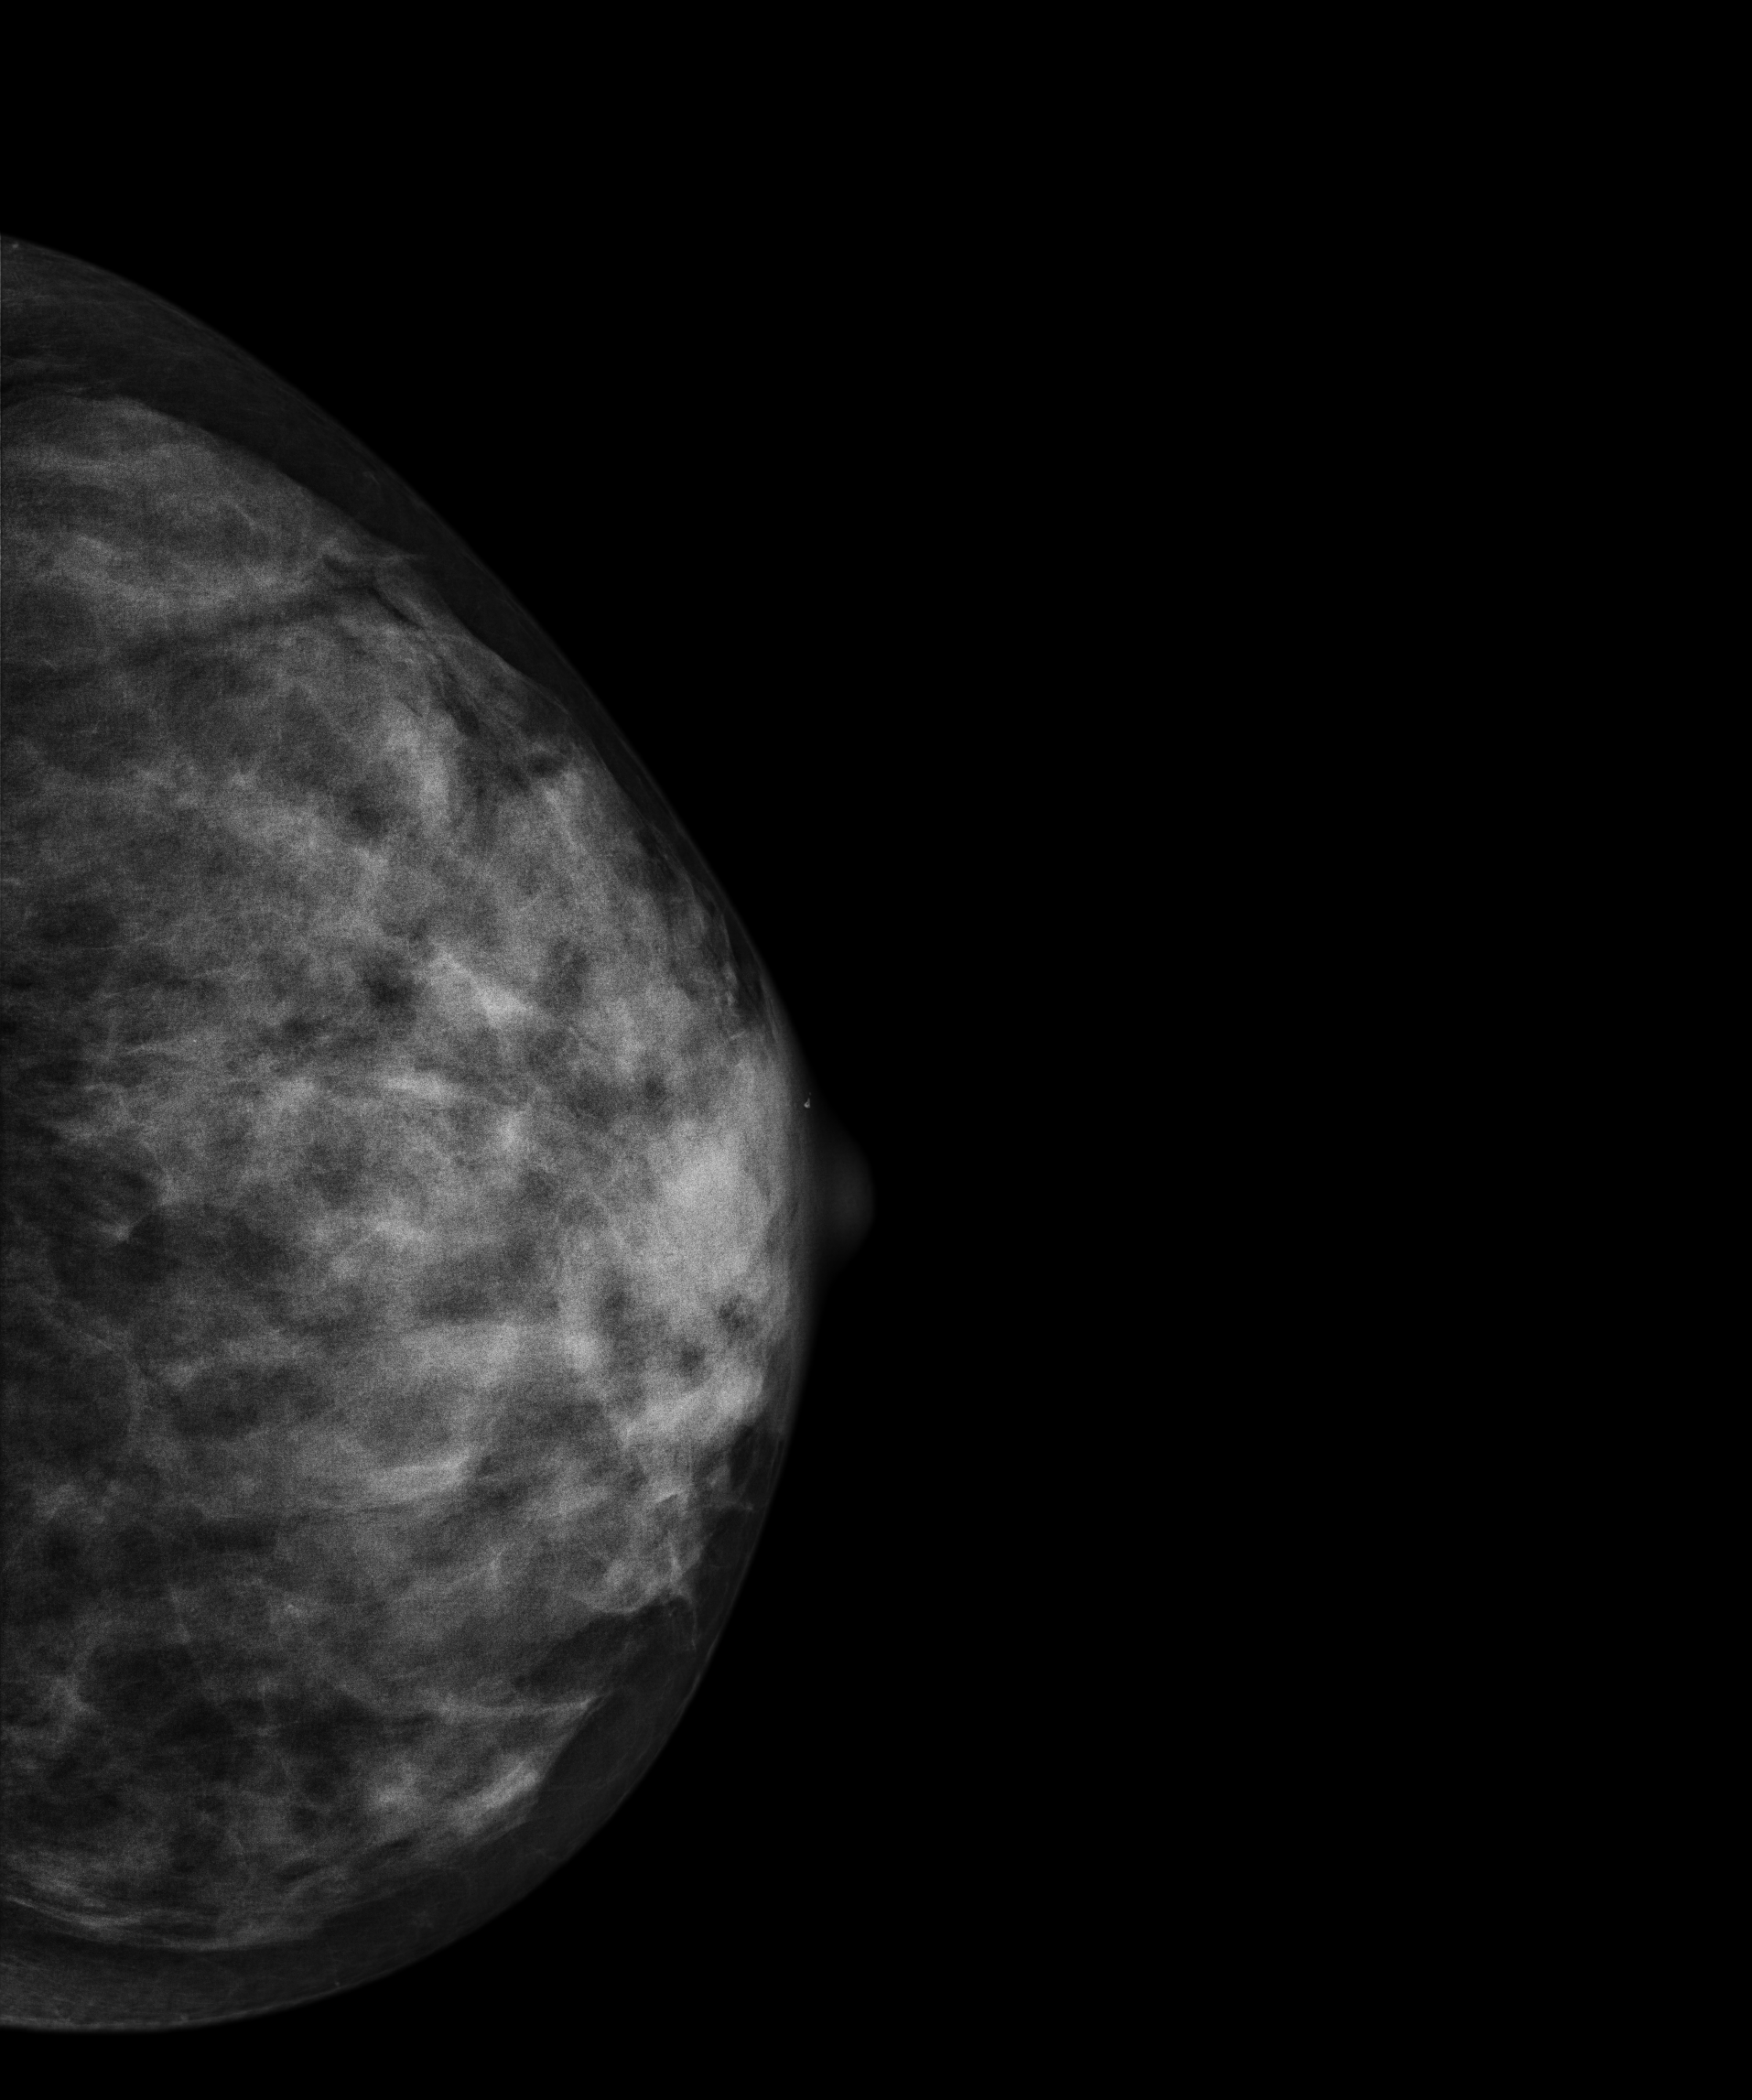
Mammogram — left CC. Patient age 40.
This breast has a mass, biopsy-confirmed malignant. Molecular subtype: luminal B.